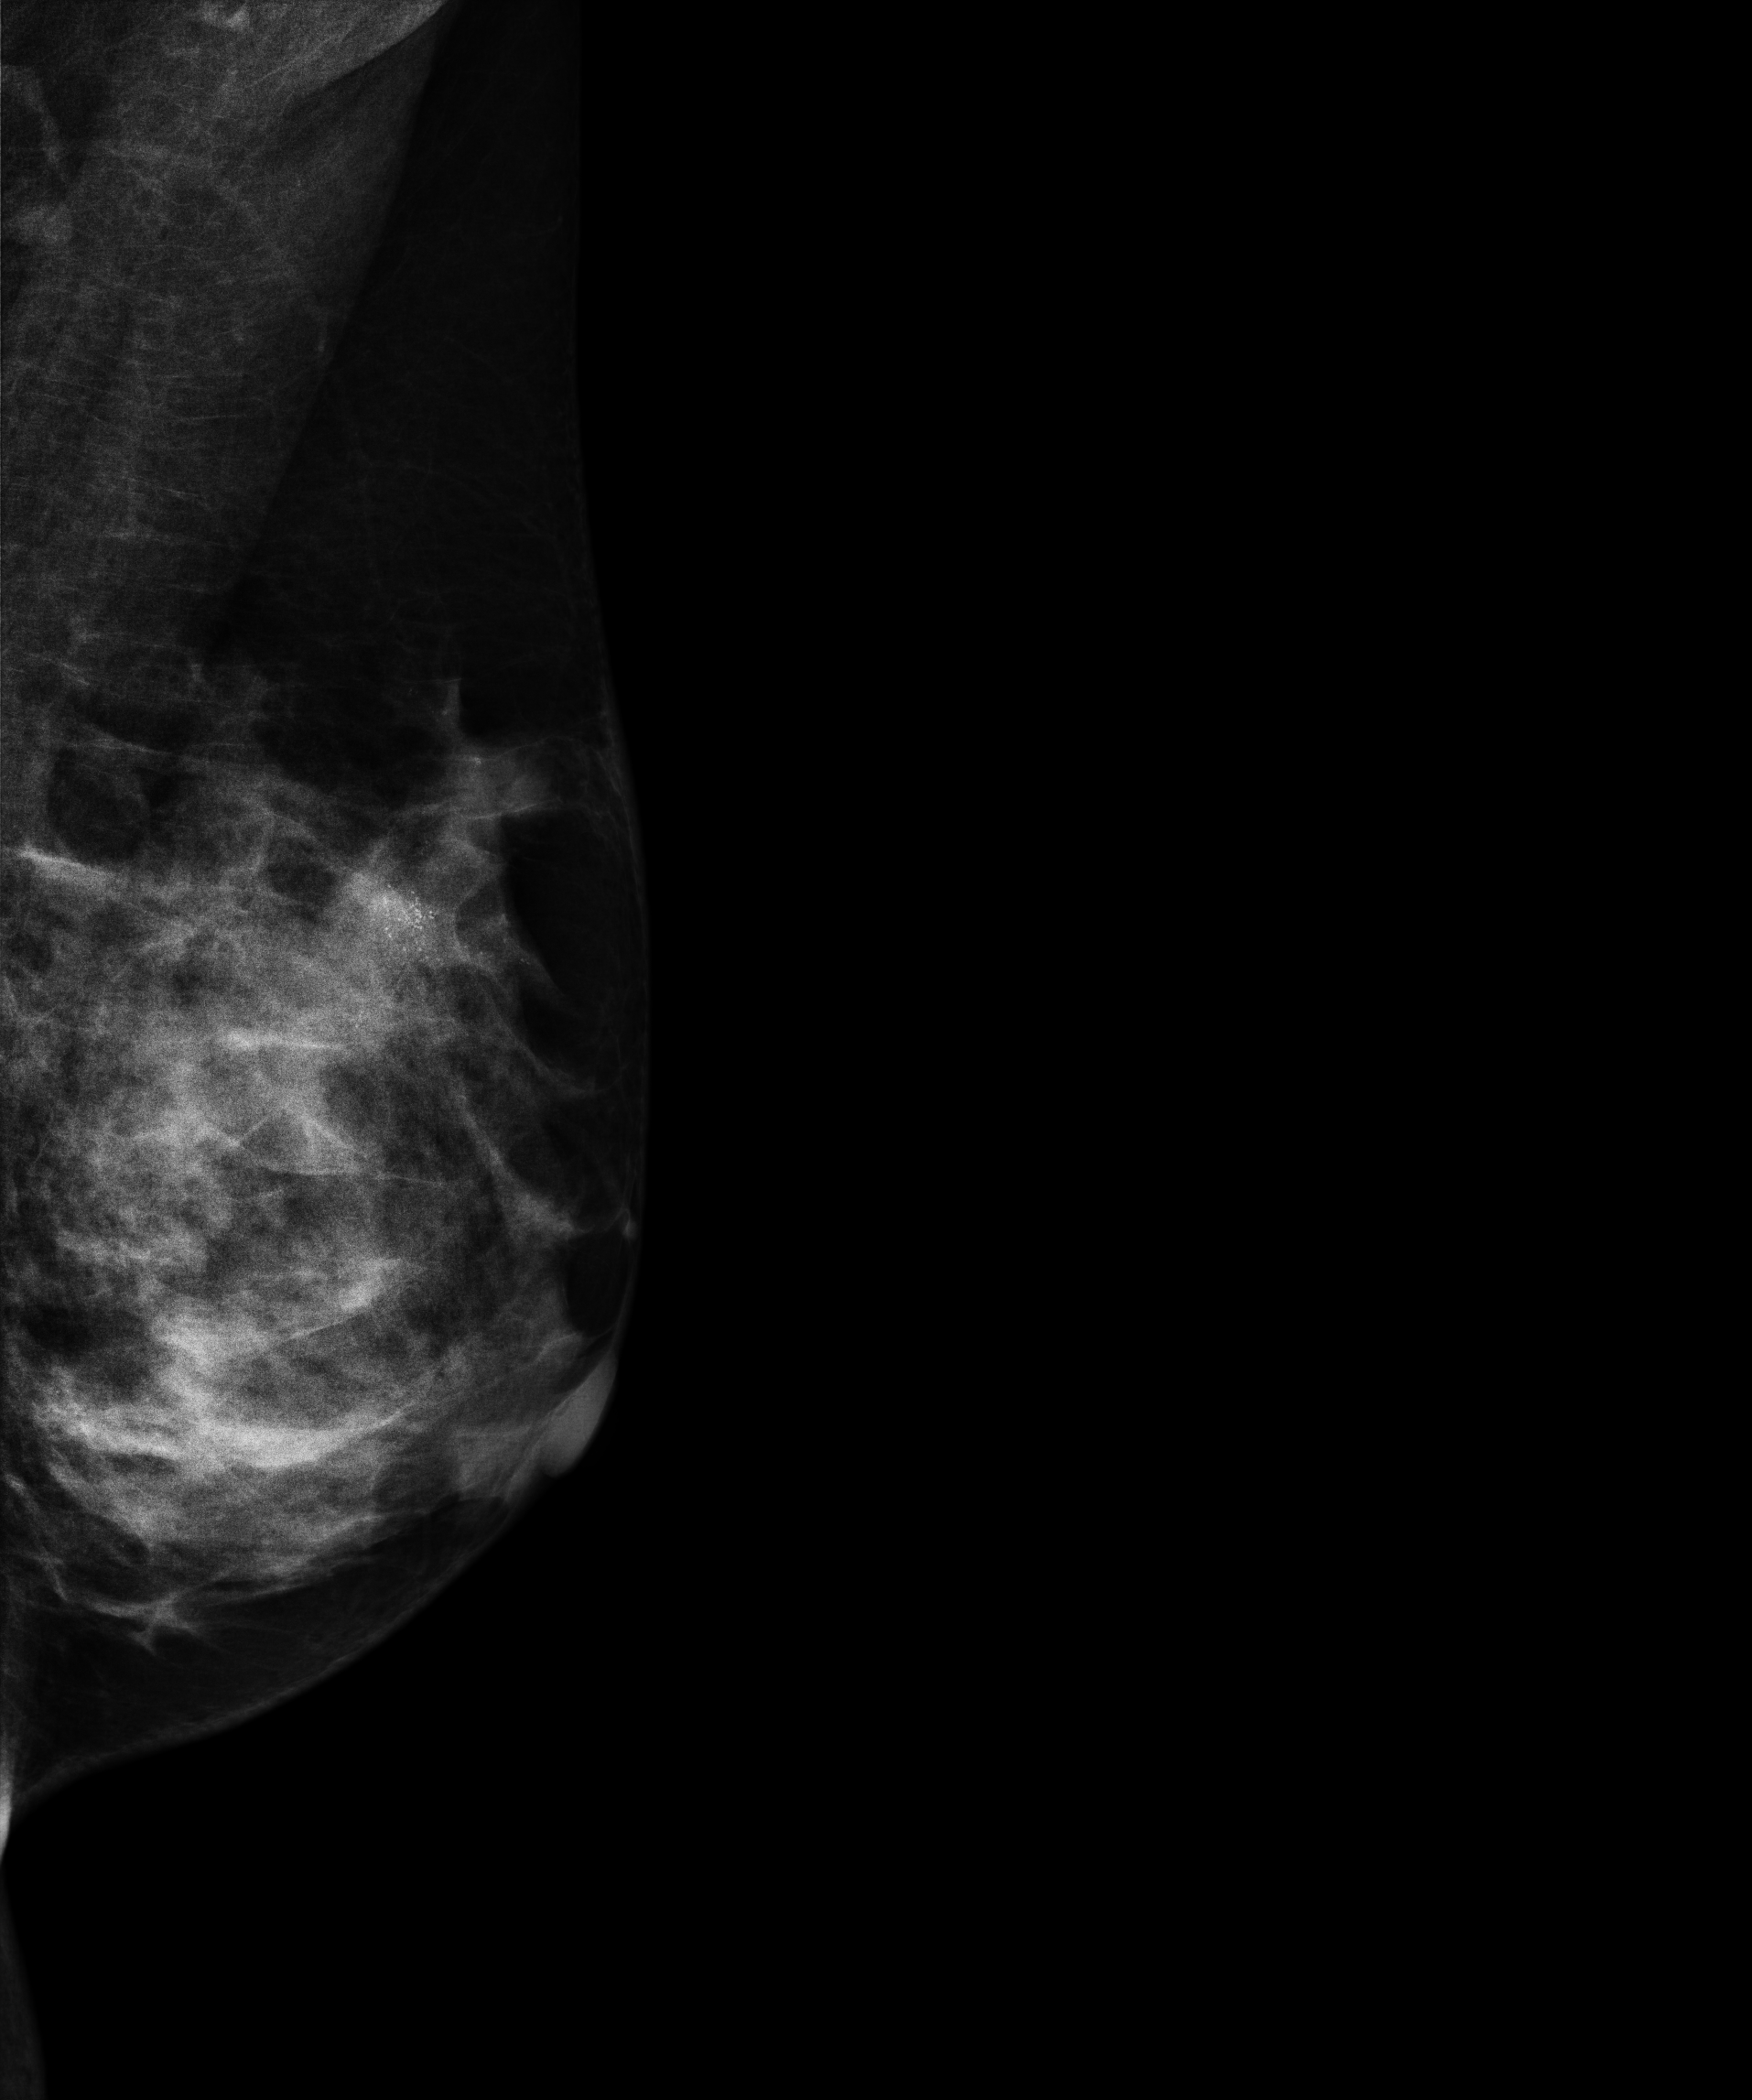
Digital mammography. Left breast, MLO projection. 39 y/o patient.
This breast has a mass and calcifications, biopsy-confirmed malignant. Molecular subtype: luminal B.